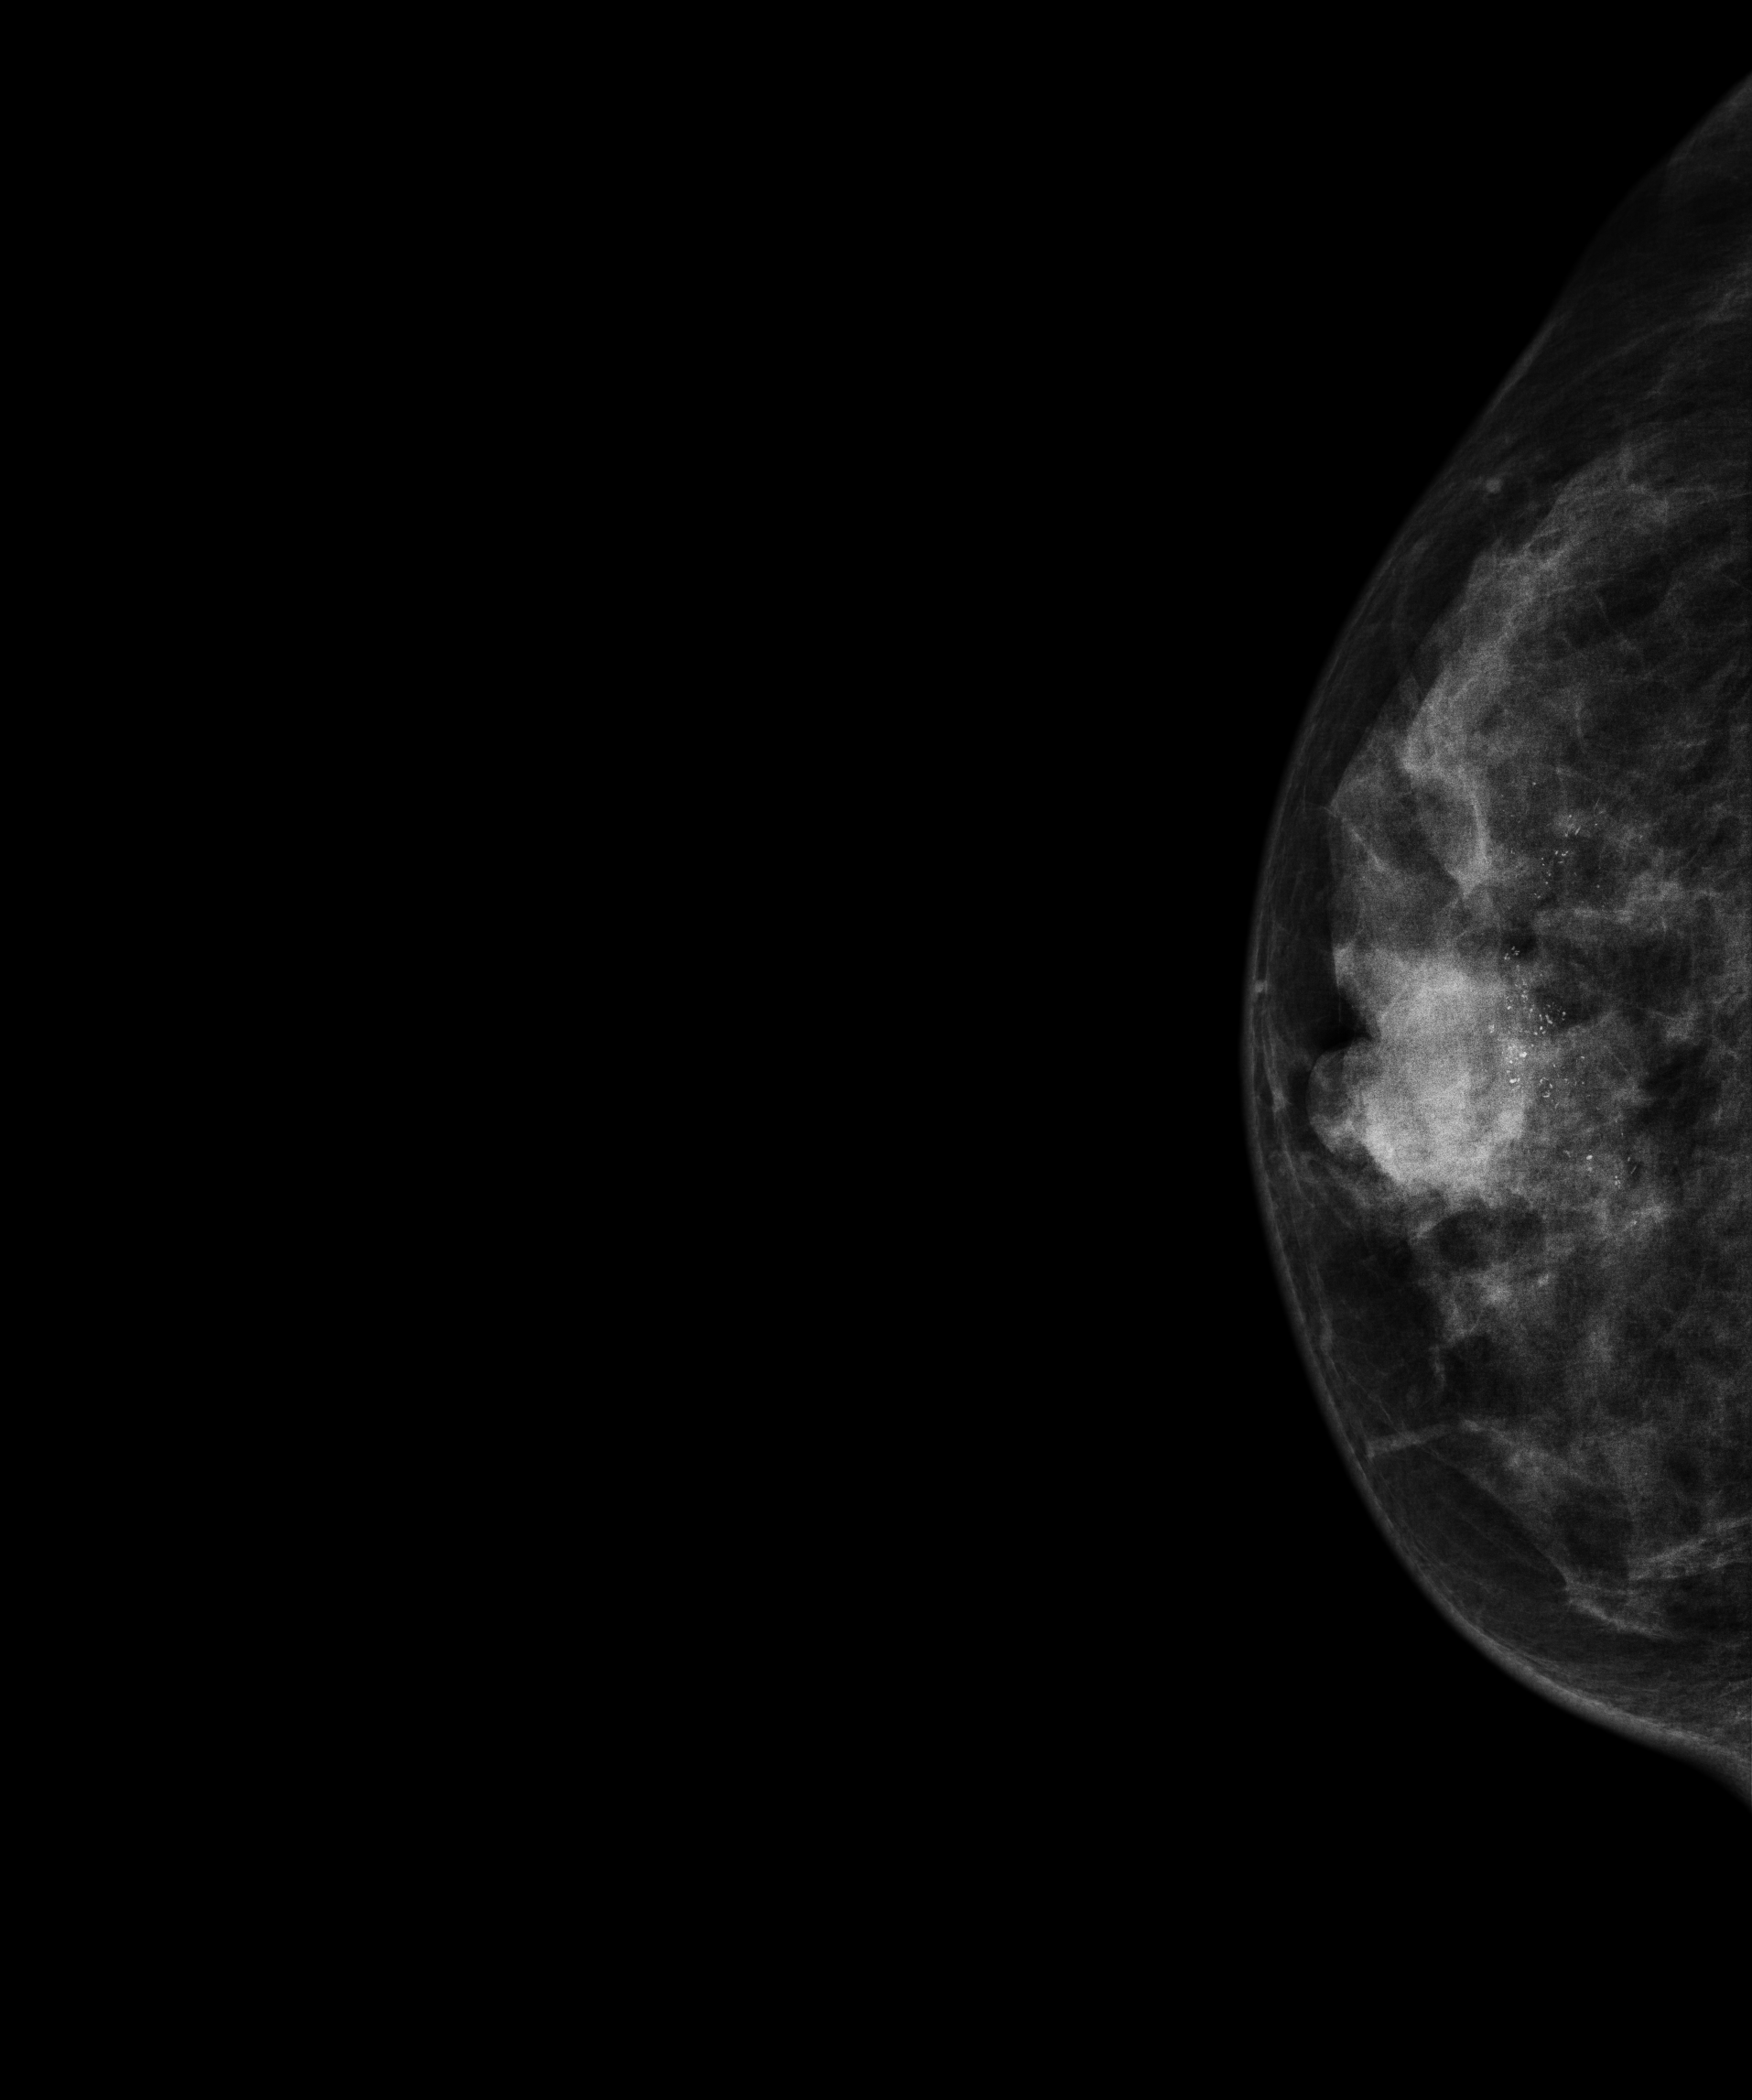
Right-breast mammogram, cranio-caudal. 35-year-old patient.
This breast has calcifications, pathology-confirmed malignant. Molecular subtype: luminal B.